Digital mammography. Left breast, medio-lateral oblique projection. 56 y/o patient.
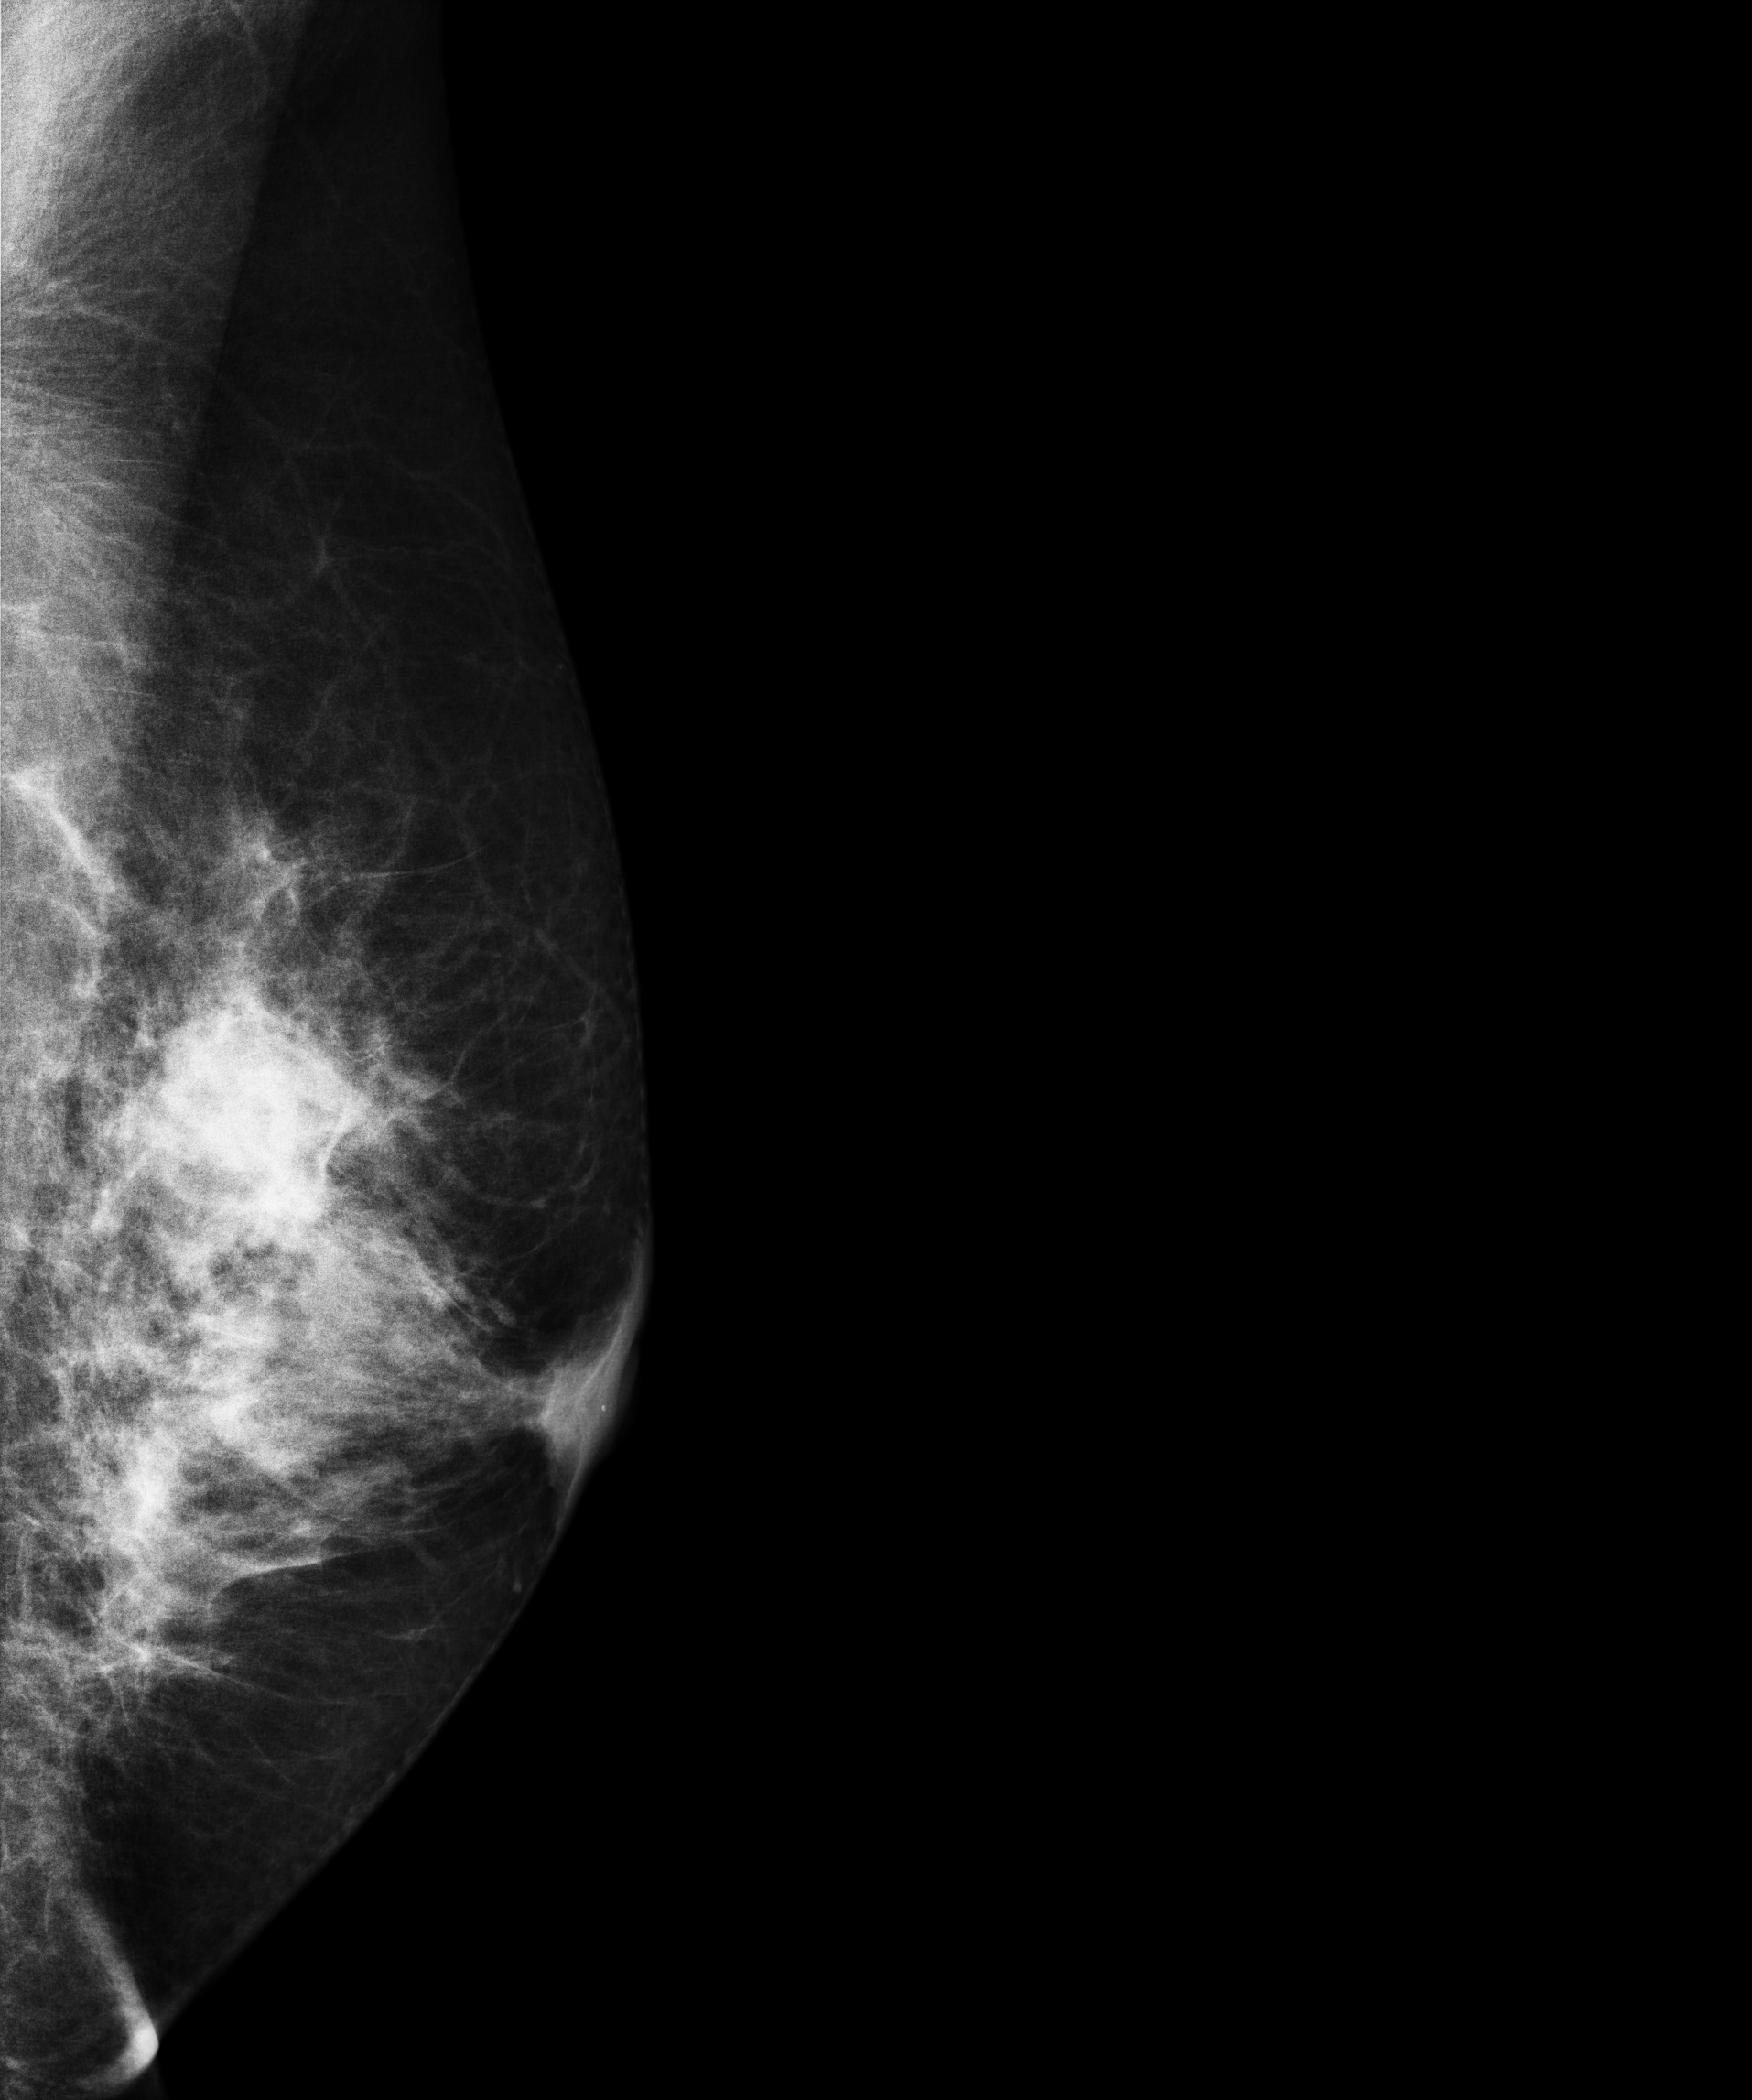
This breast has a mass, pathology-confirmed malignant. Molecular subtype: triple-negative.